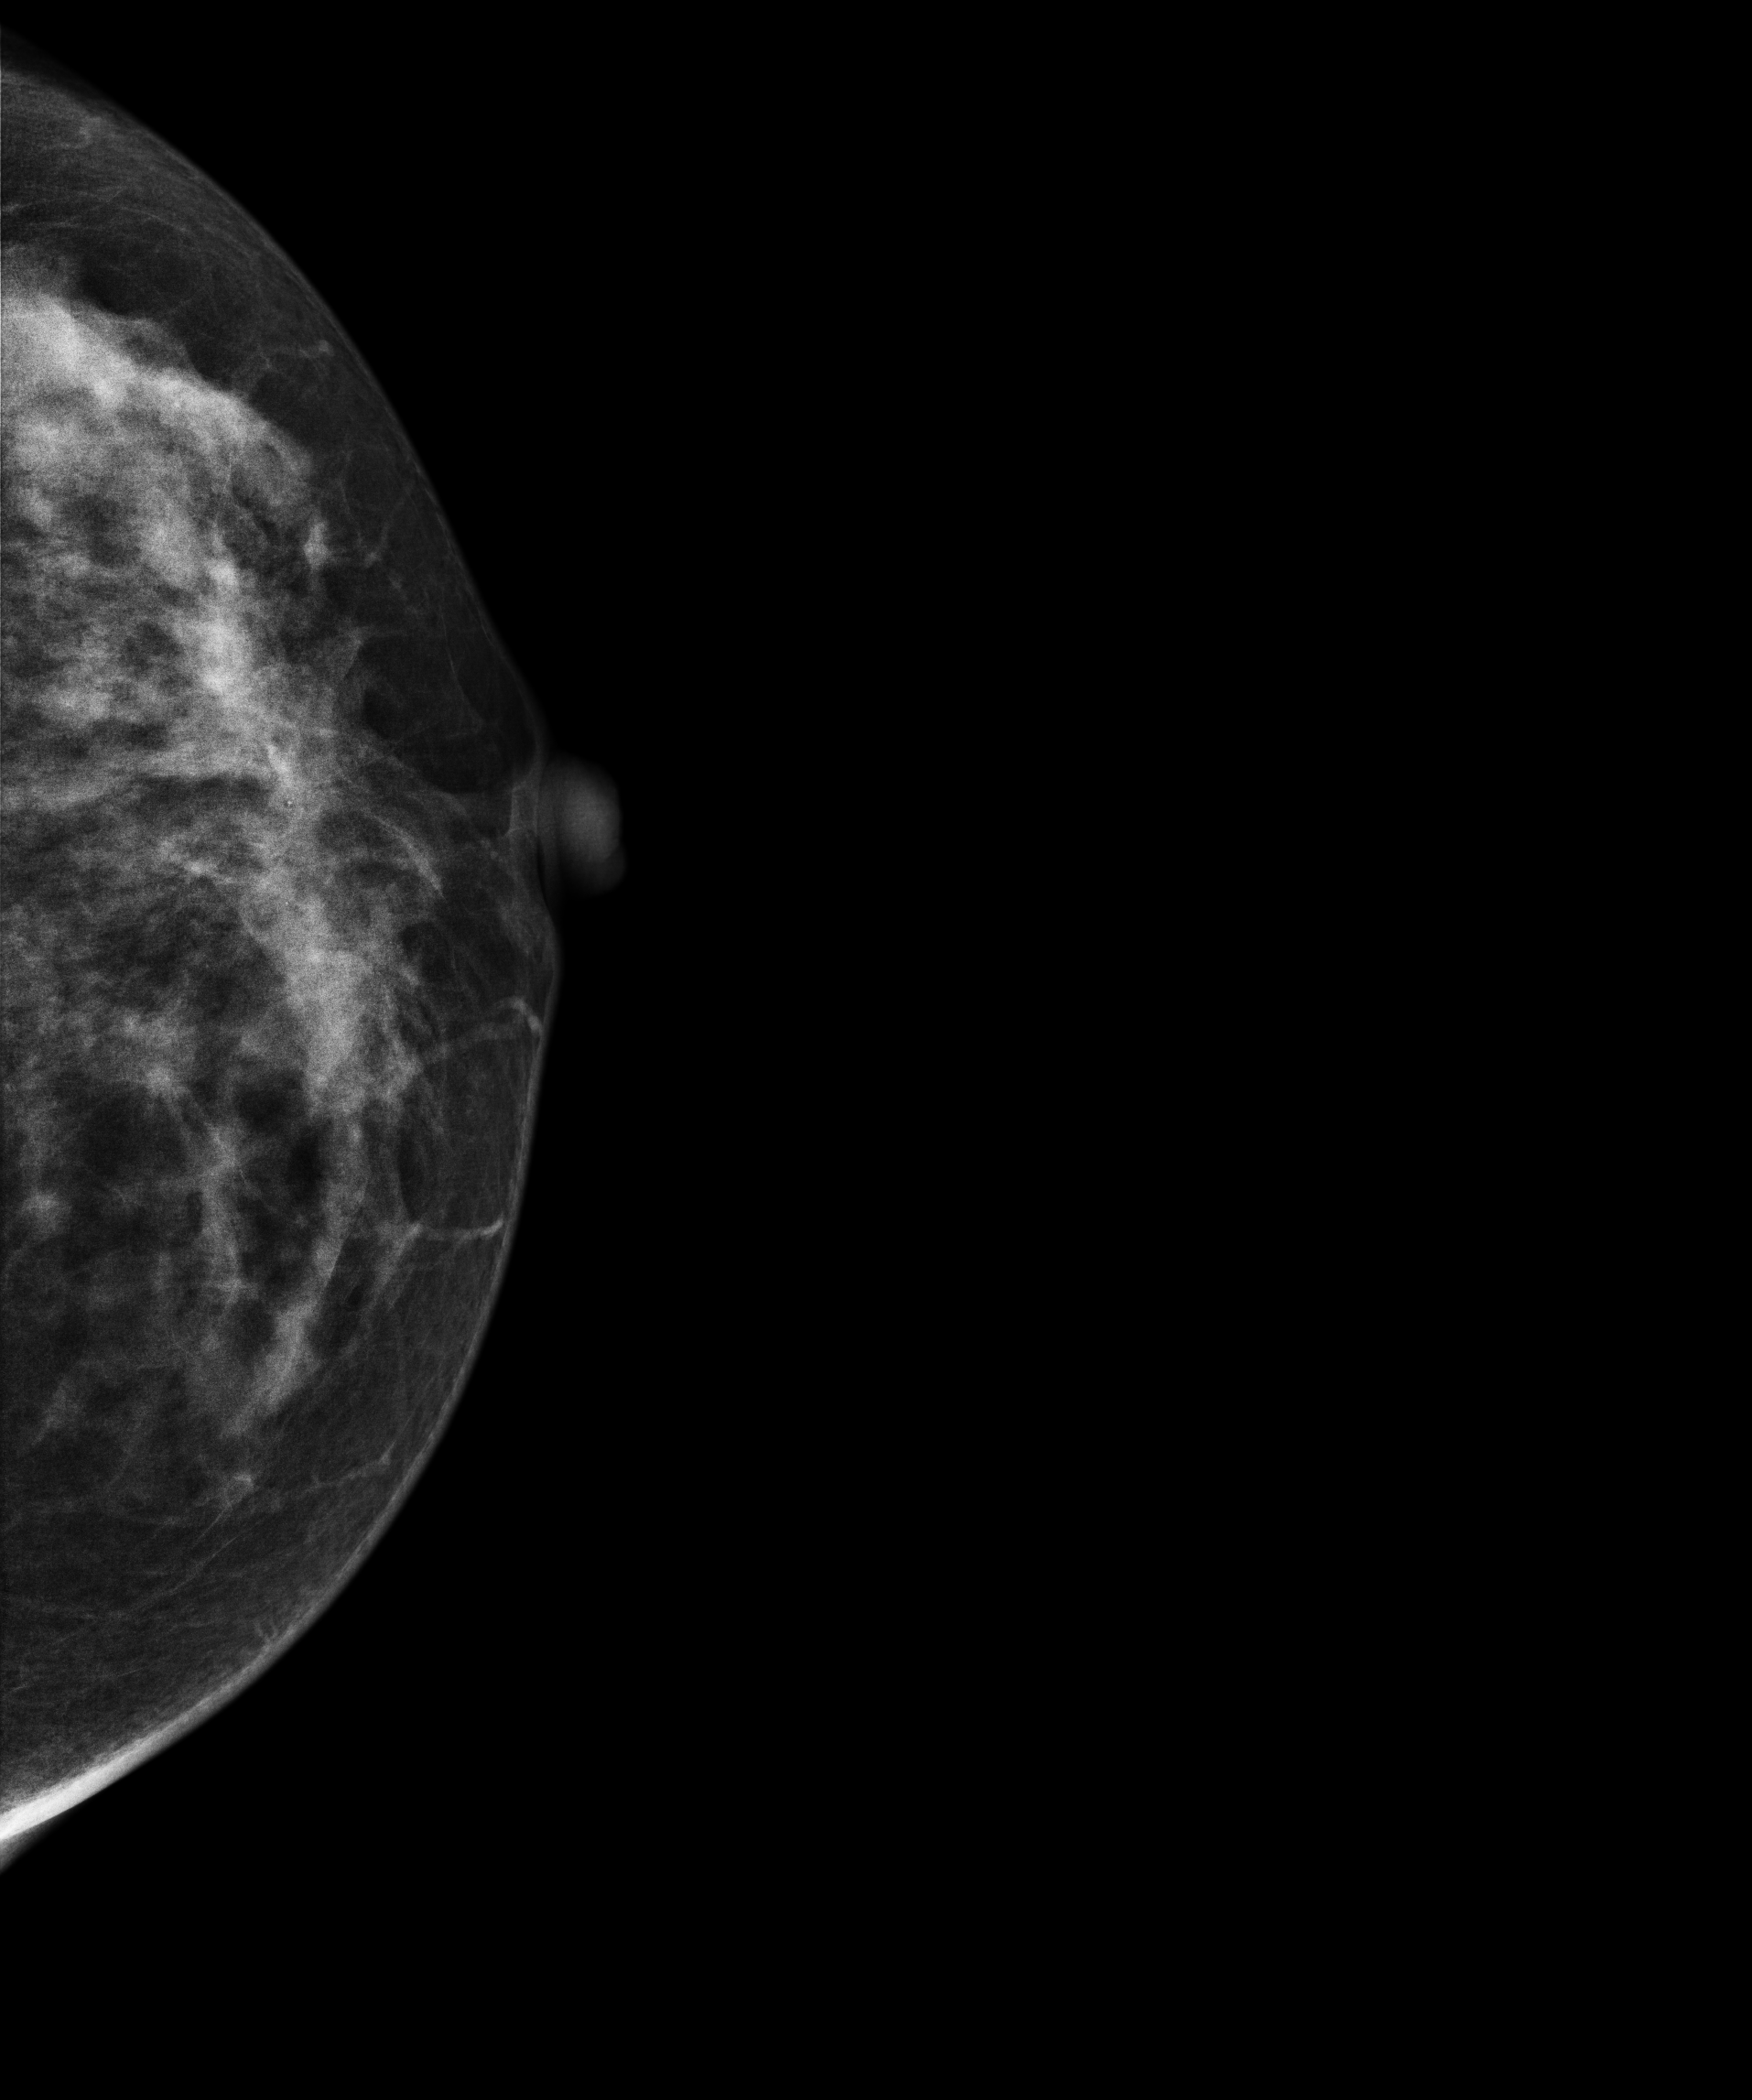
CC mammogram of the left breast. 29-year-old patient.
Contralateral breast — no documented abnormality on this side.